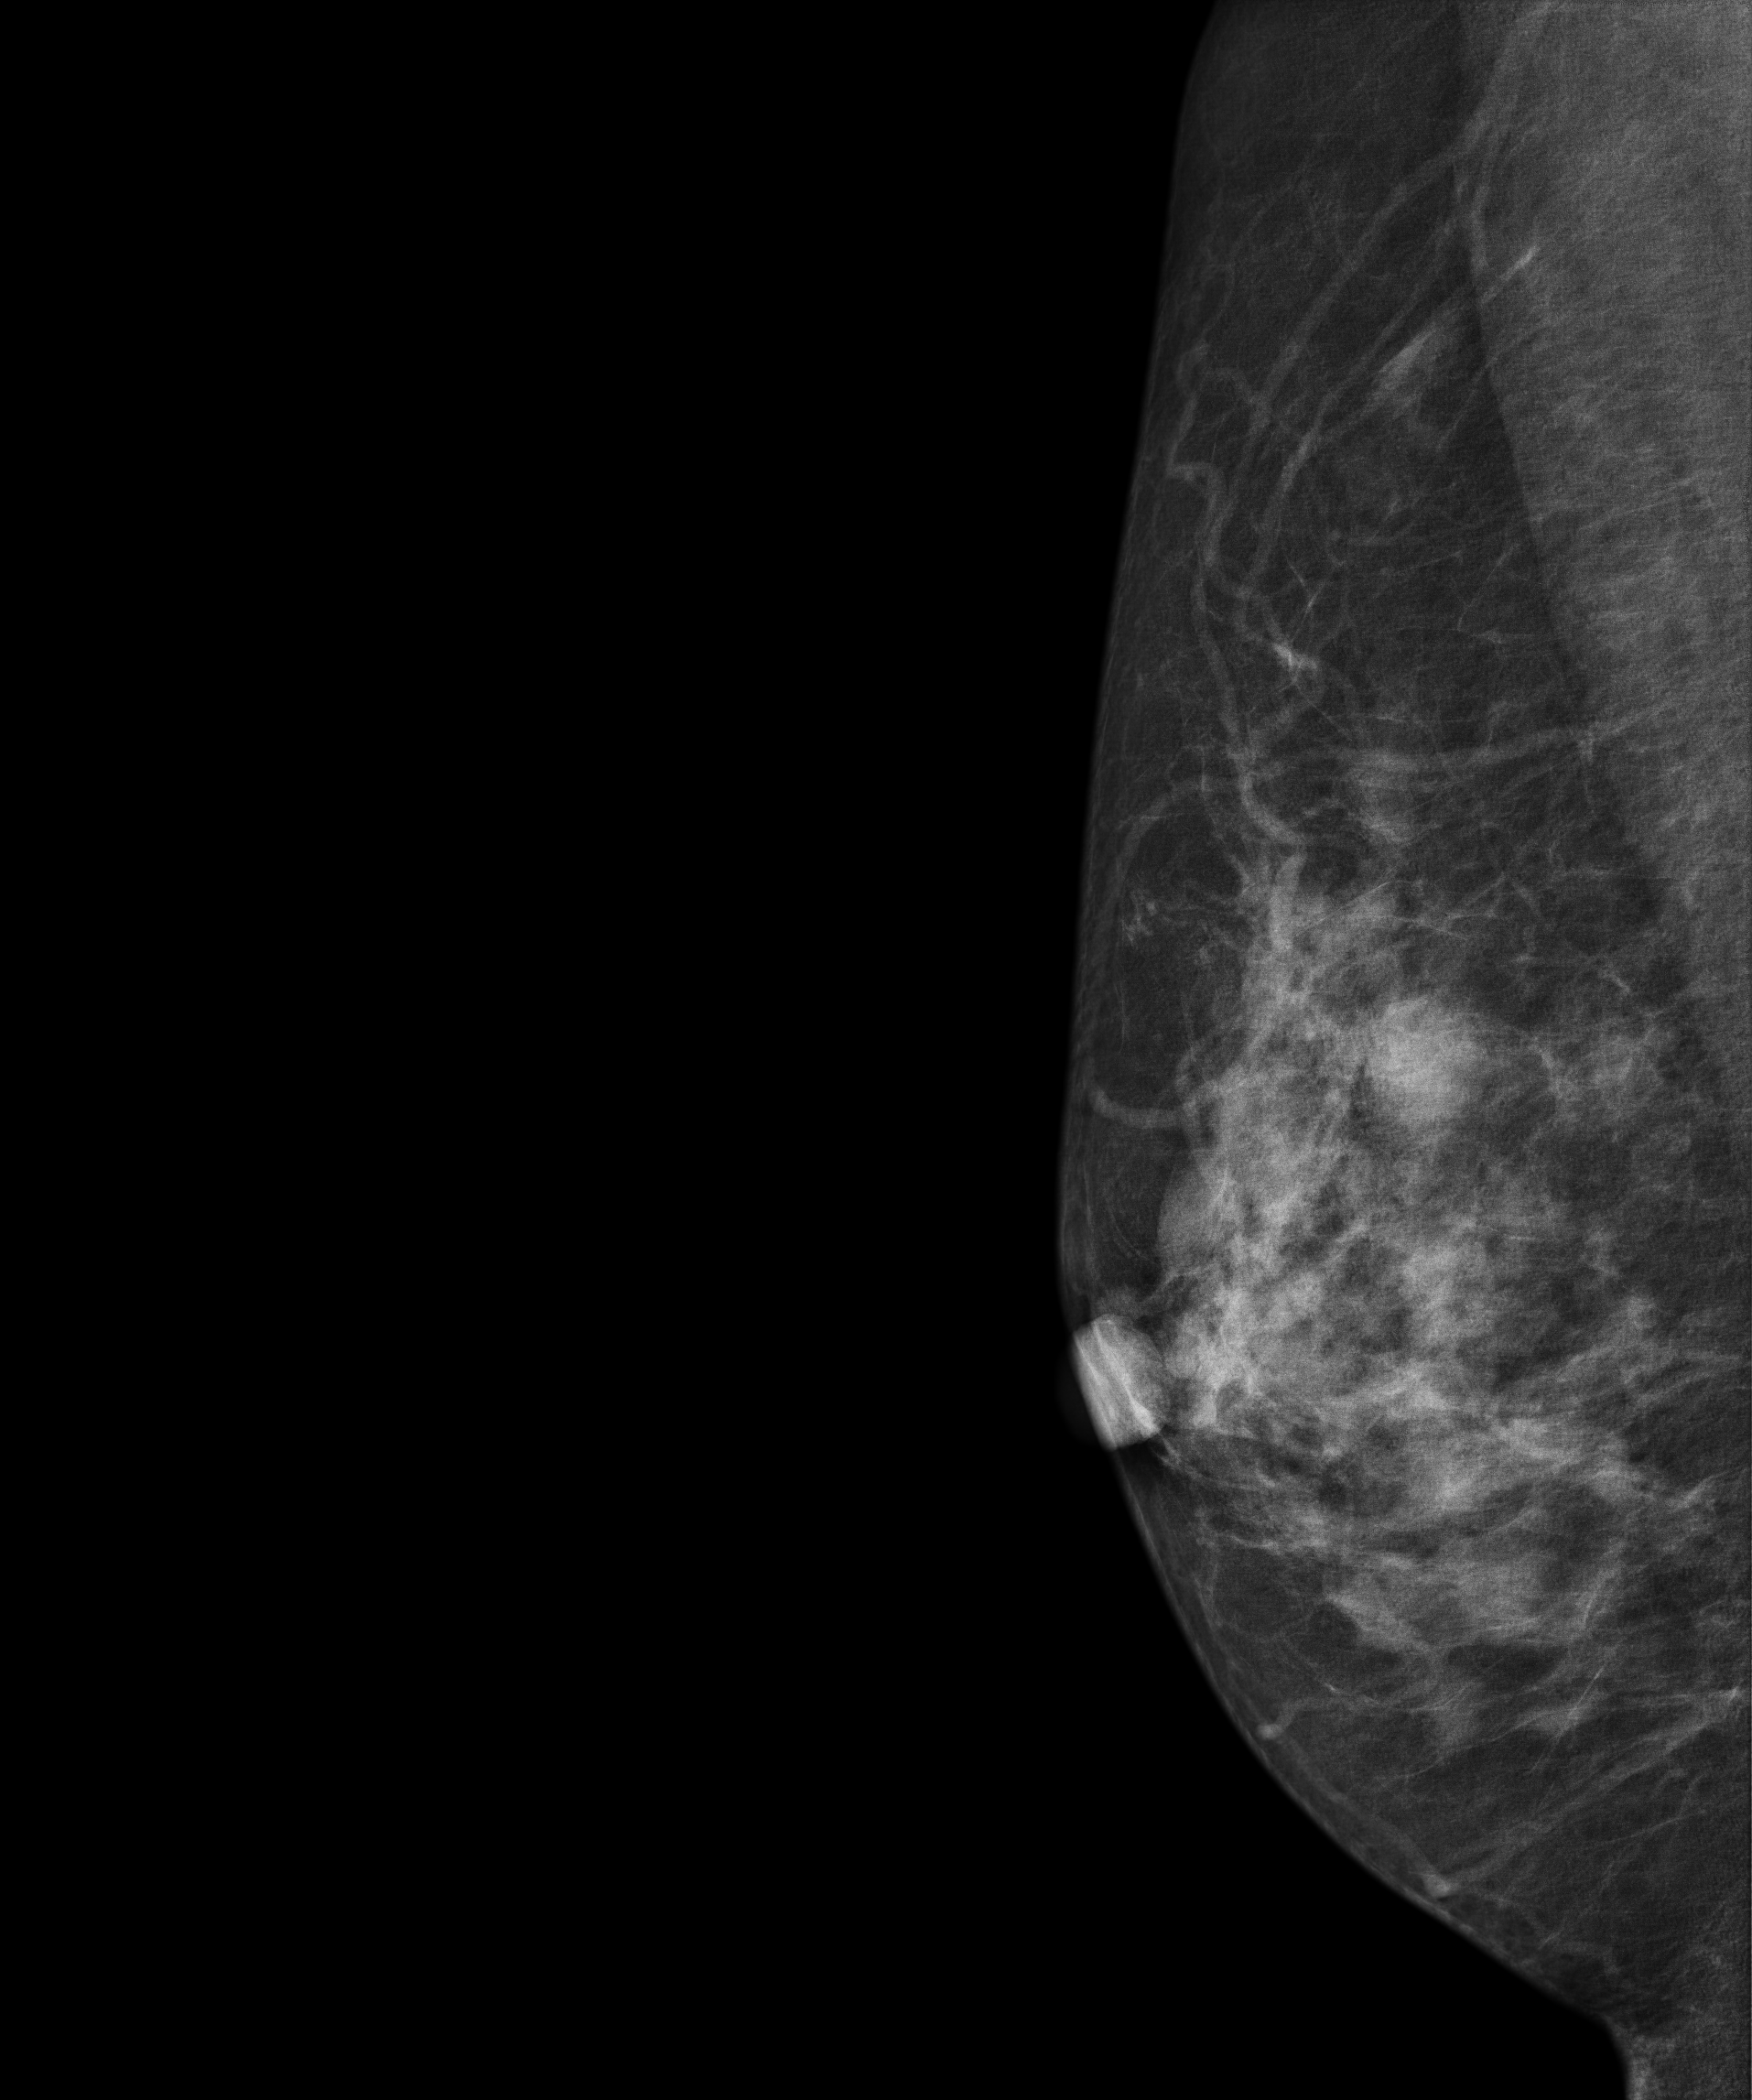
Digital mammography. Right breast, medio-lateral oblique projection. 59 y/o patient.
Contralateral breast — no documented abnormality on this side.